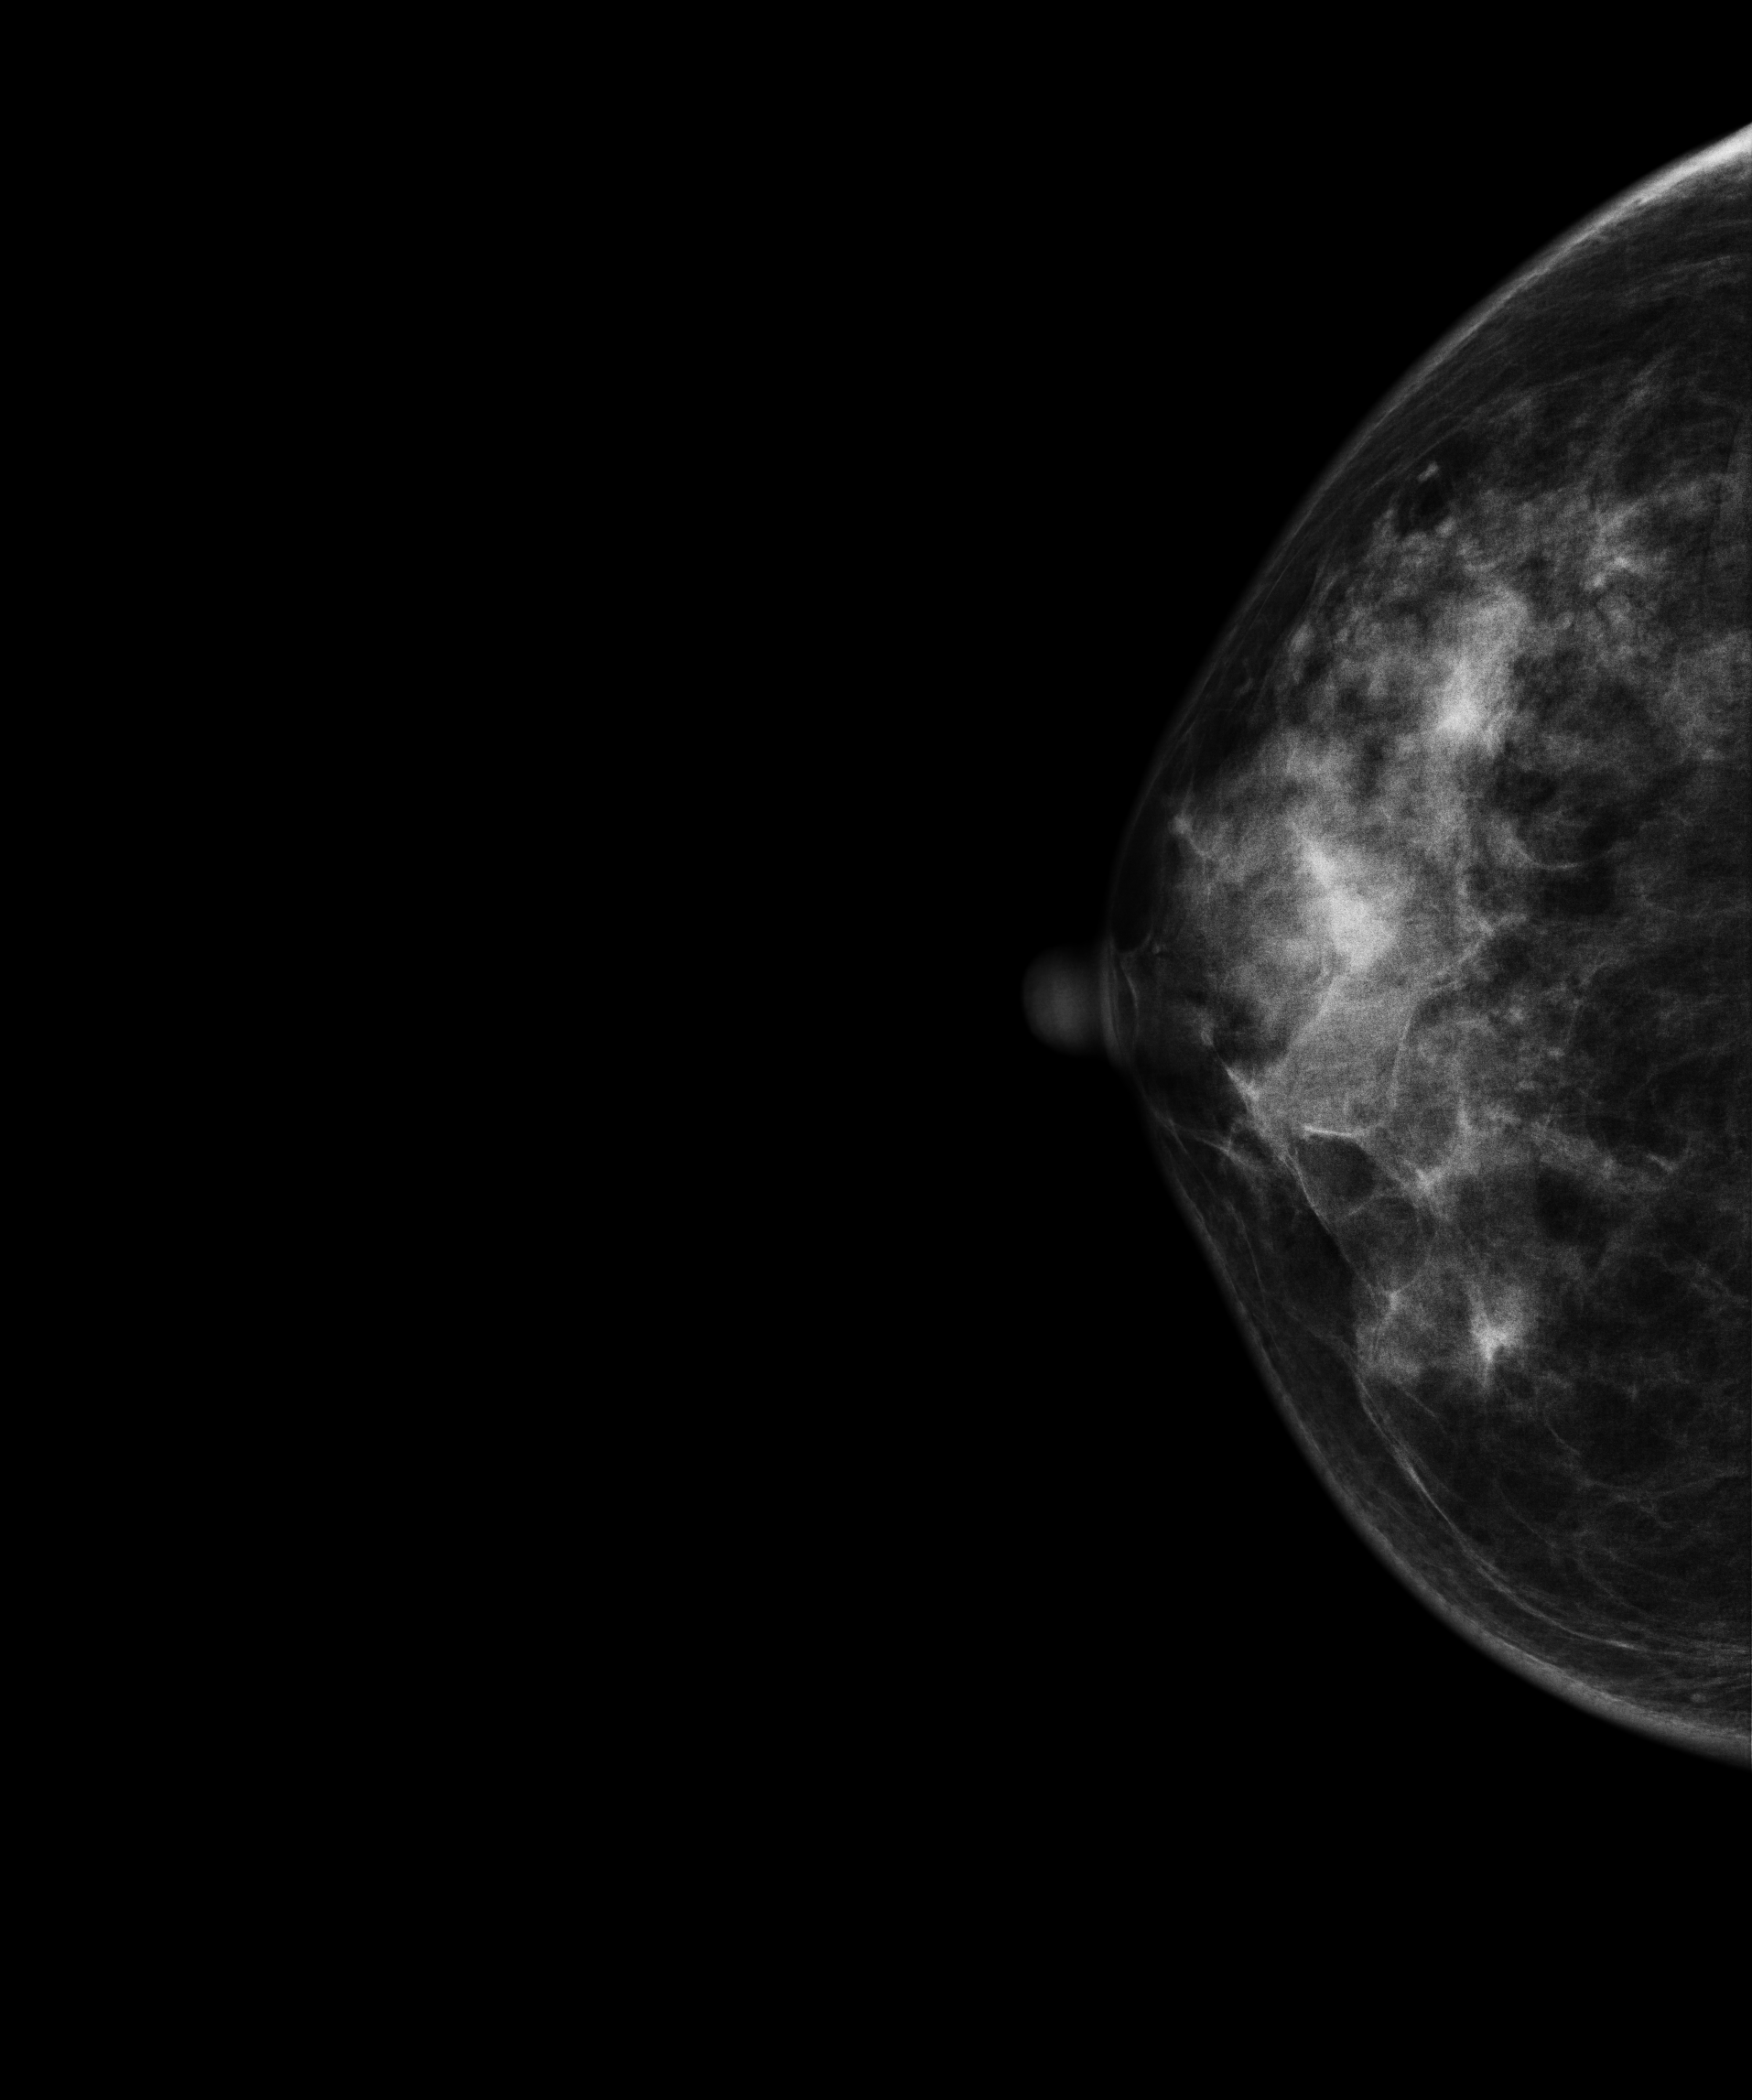
CC mammogram of the right breast. 44-year-old patient.
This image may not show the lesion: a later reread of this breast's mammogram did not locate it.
This breast has a mass, biopsy-confirmed benign.